CC mammogram of the right breast. Patient age 43.
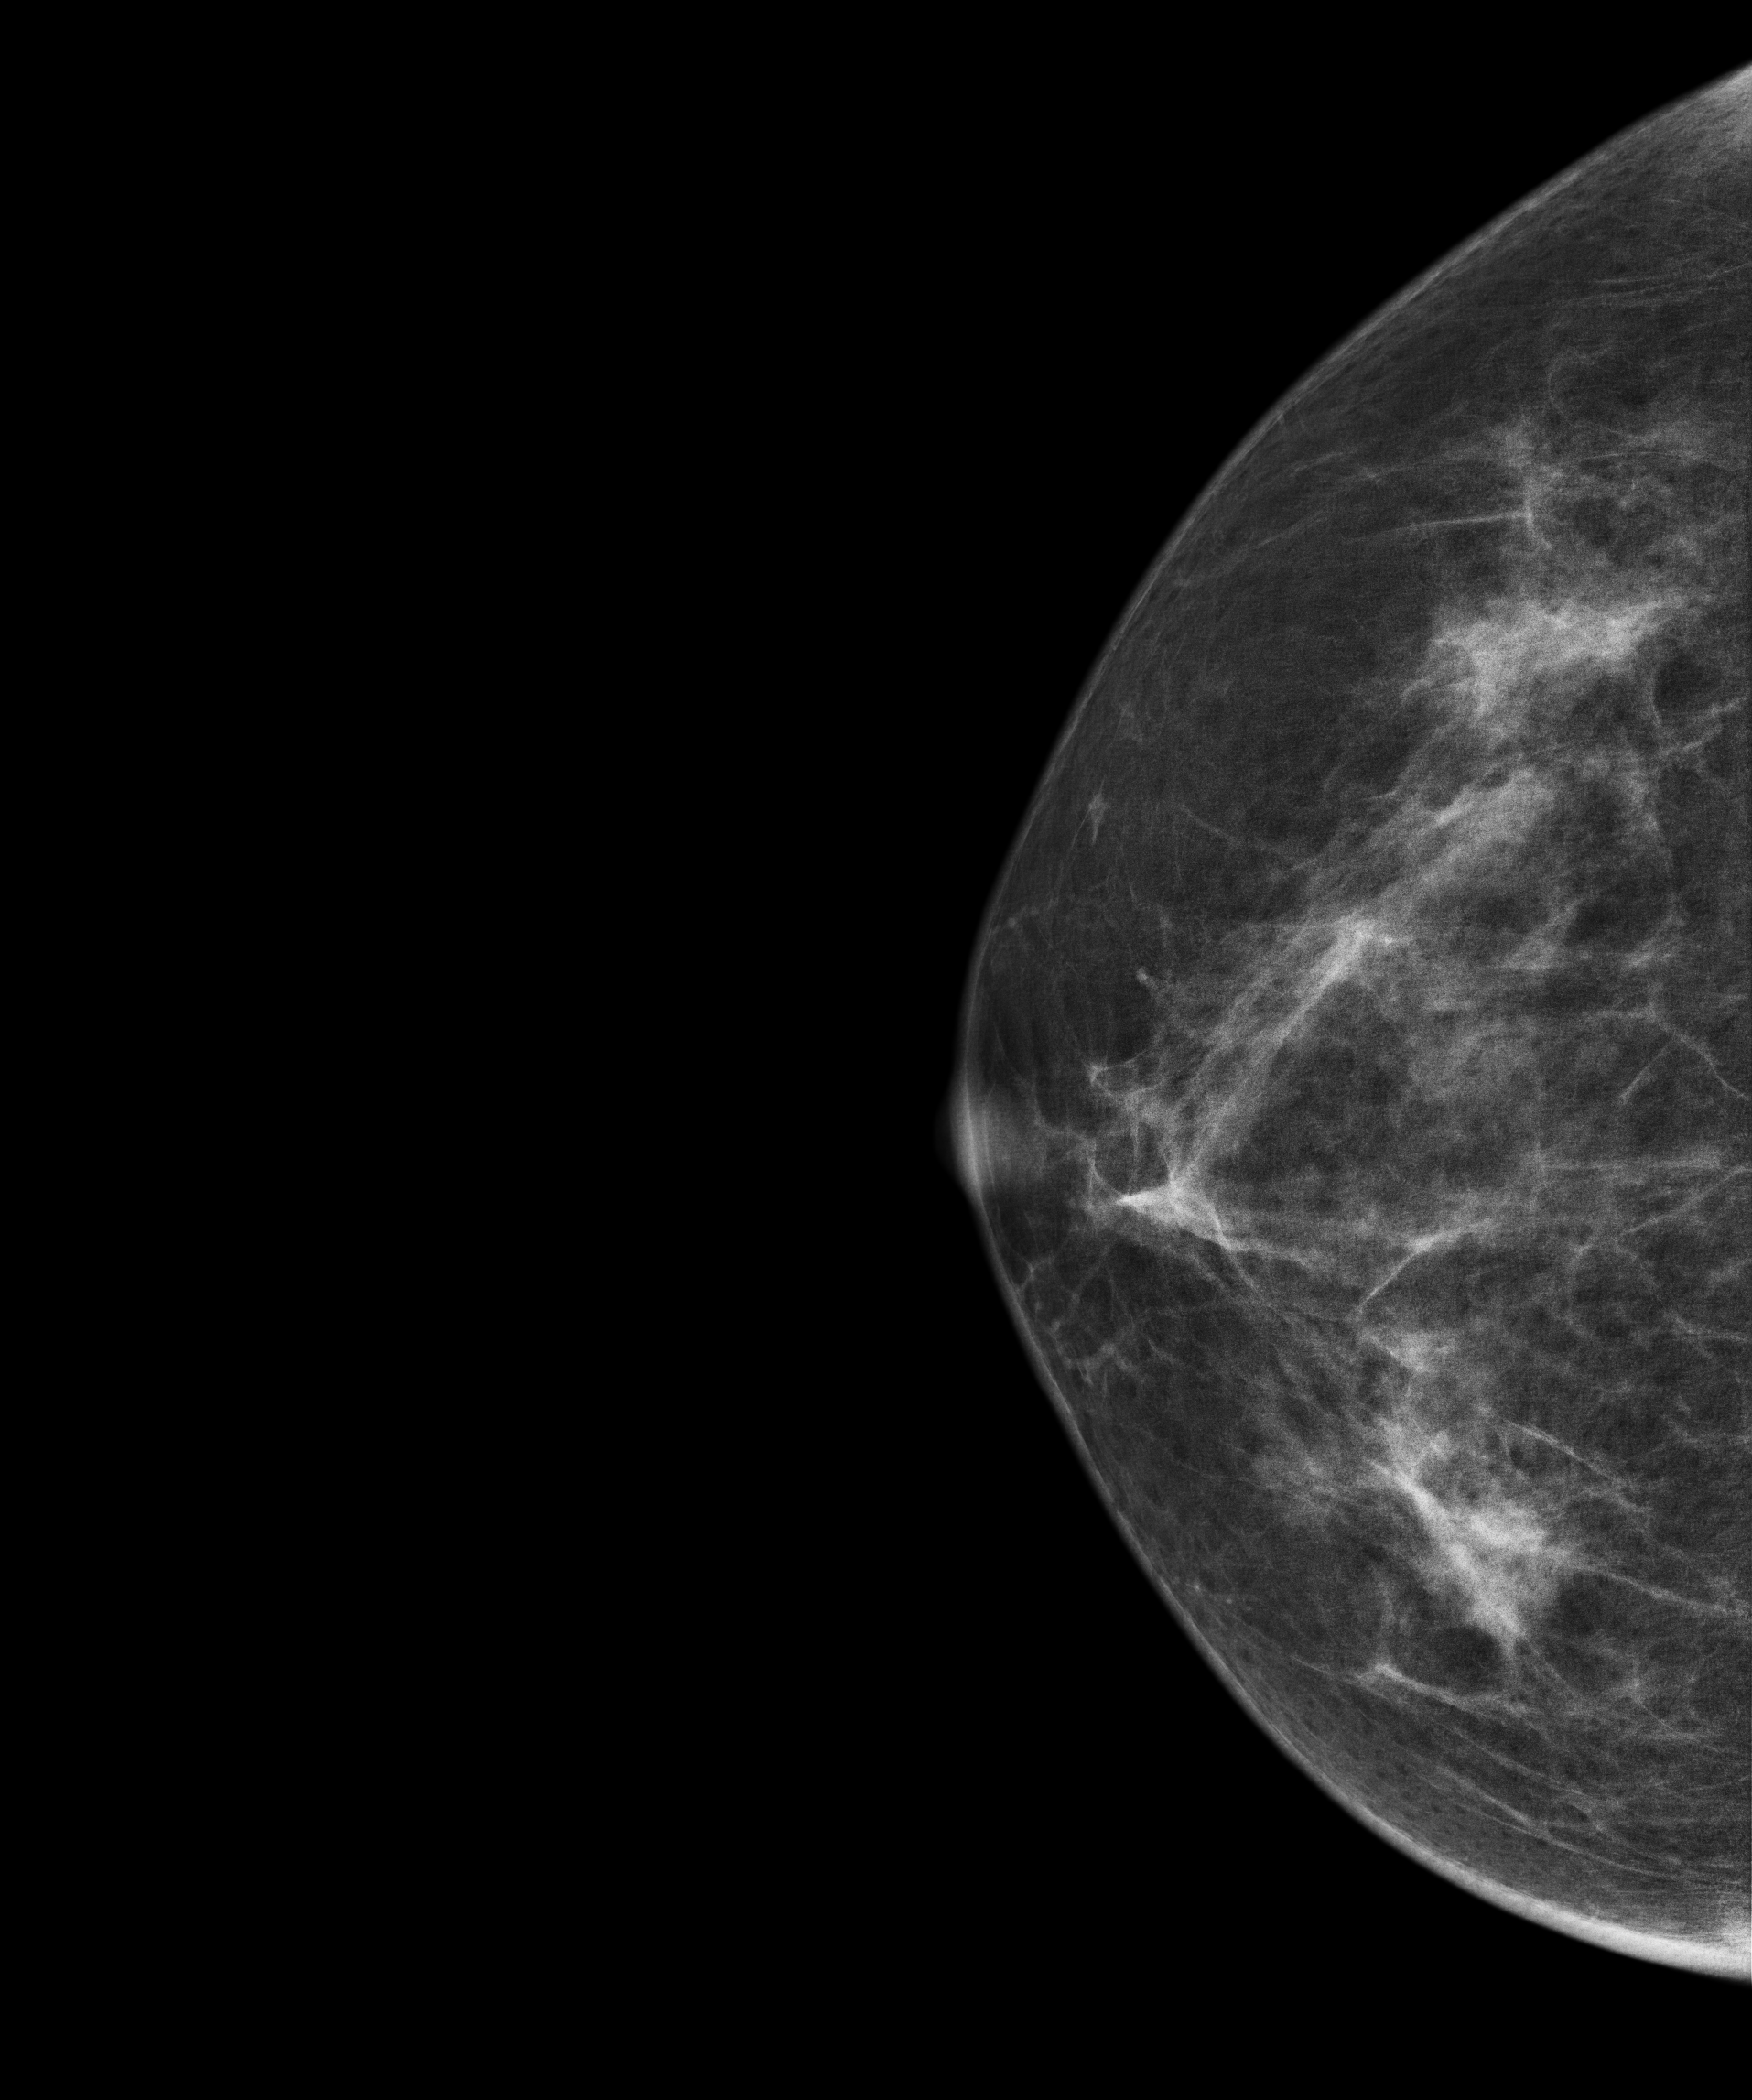
This breast has a mass, biopsy-confirmed malignant. Molecular subtype: luminal A.